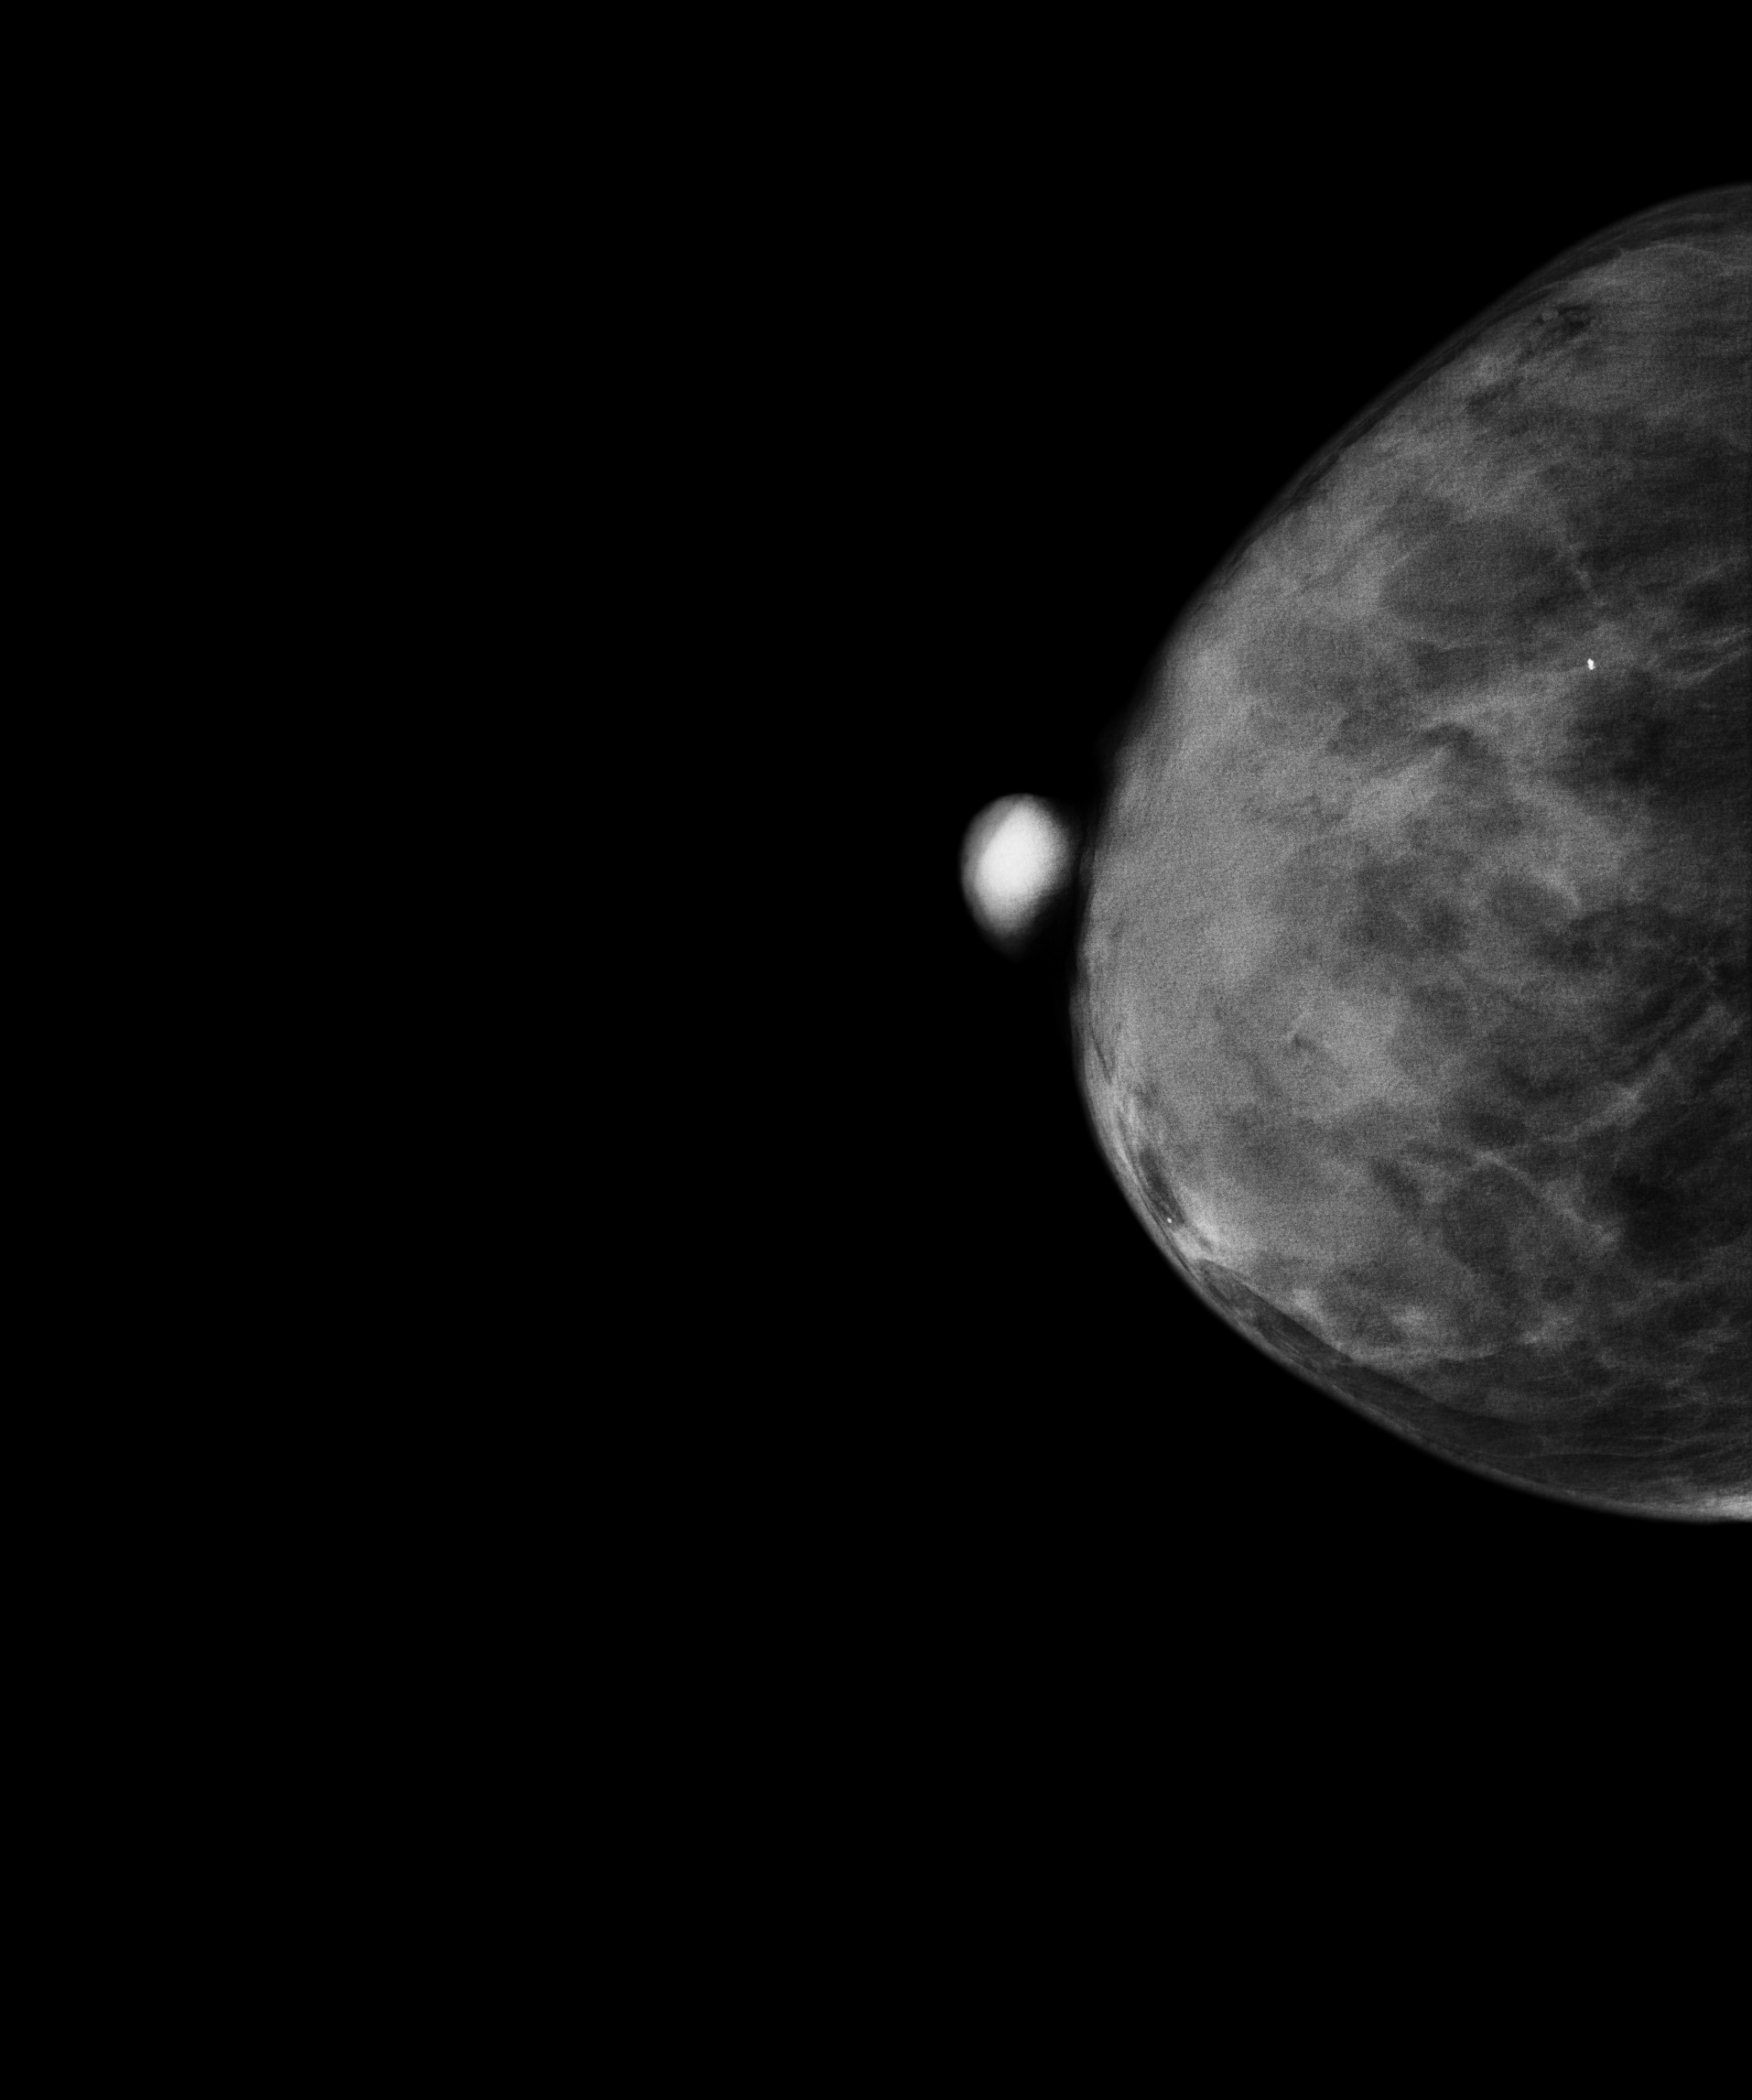
Right-breast mammogram, cranio-caudal. Patient age 51.
Contralateral breast — no documented abnormality on this side.